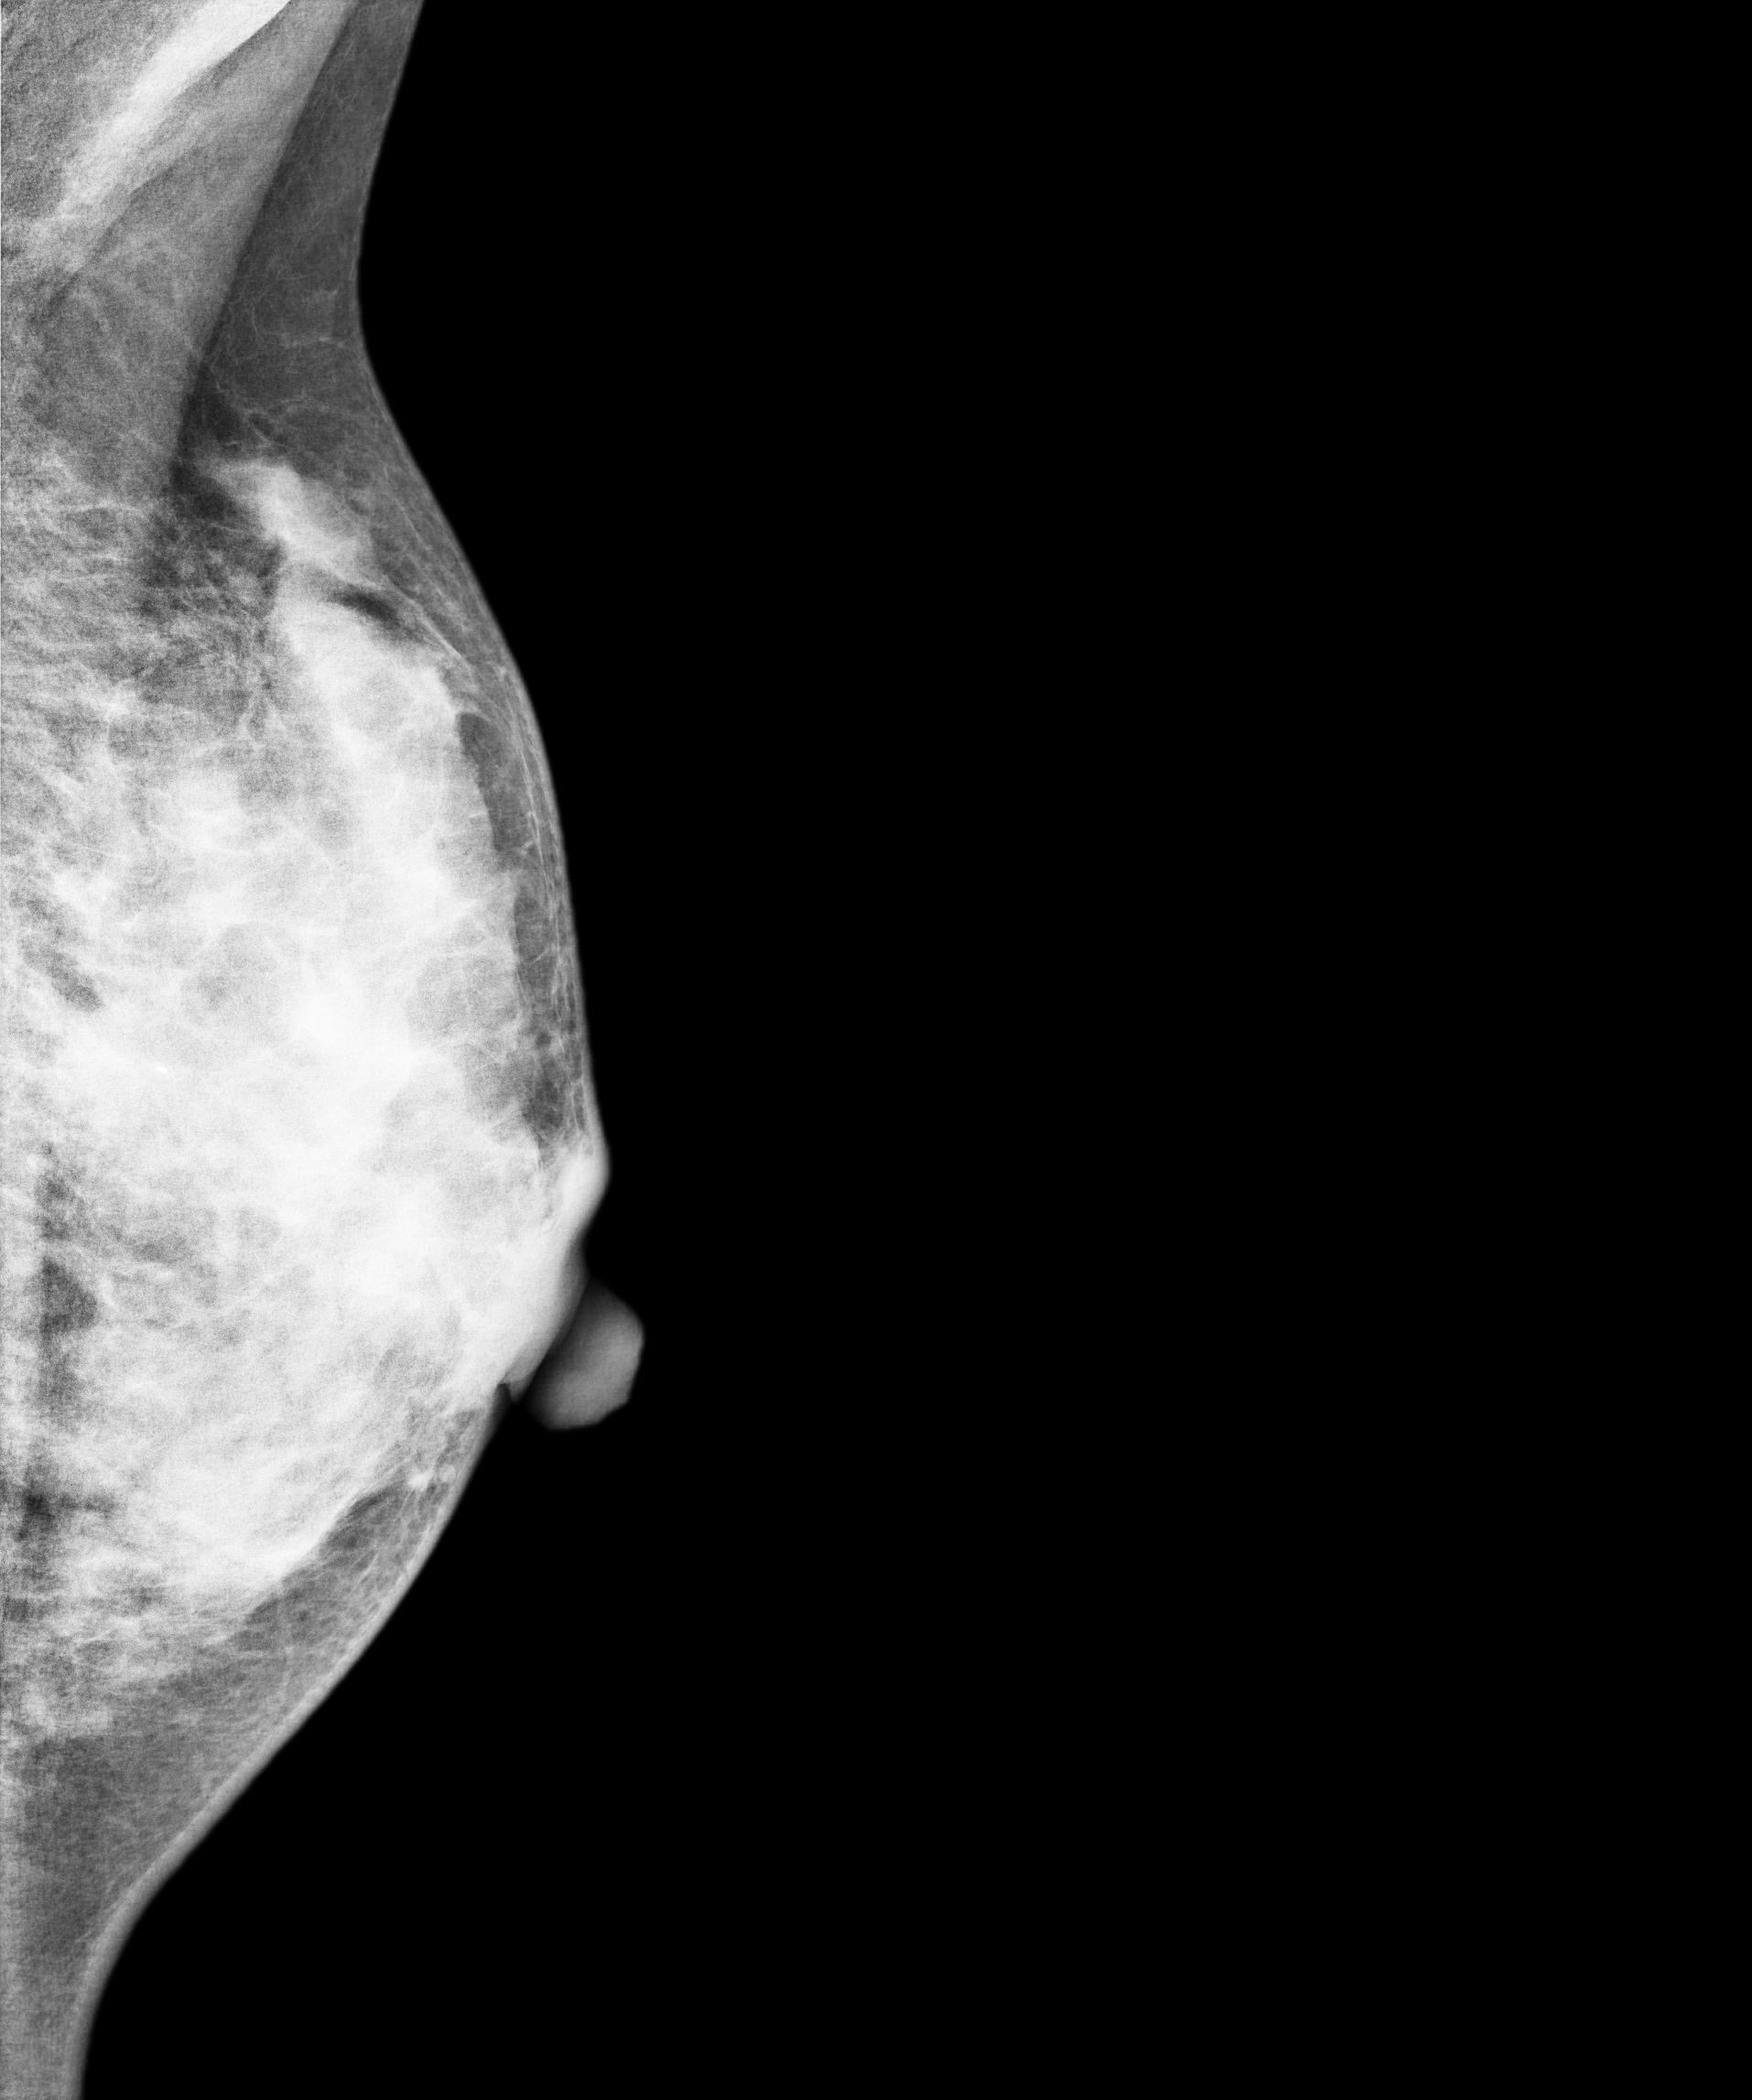
Digital mammography. Left breast, MLO projection. 33-year-old patient.
This breast has a mass, biopsy-confirmed malignant. Molecular subtype: HER2-enriched.